Mammogram, right breast, MLO view. 45 y/o patient.
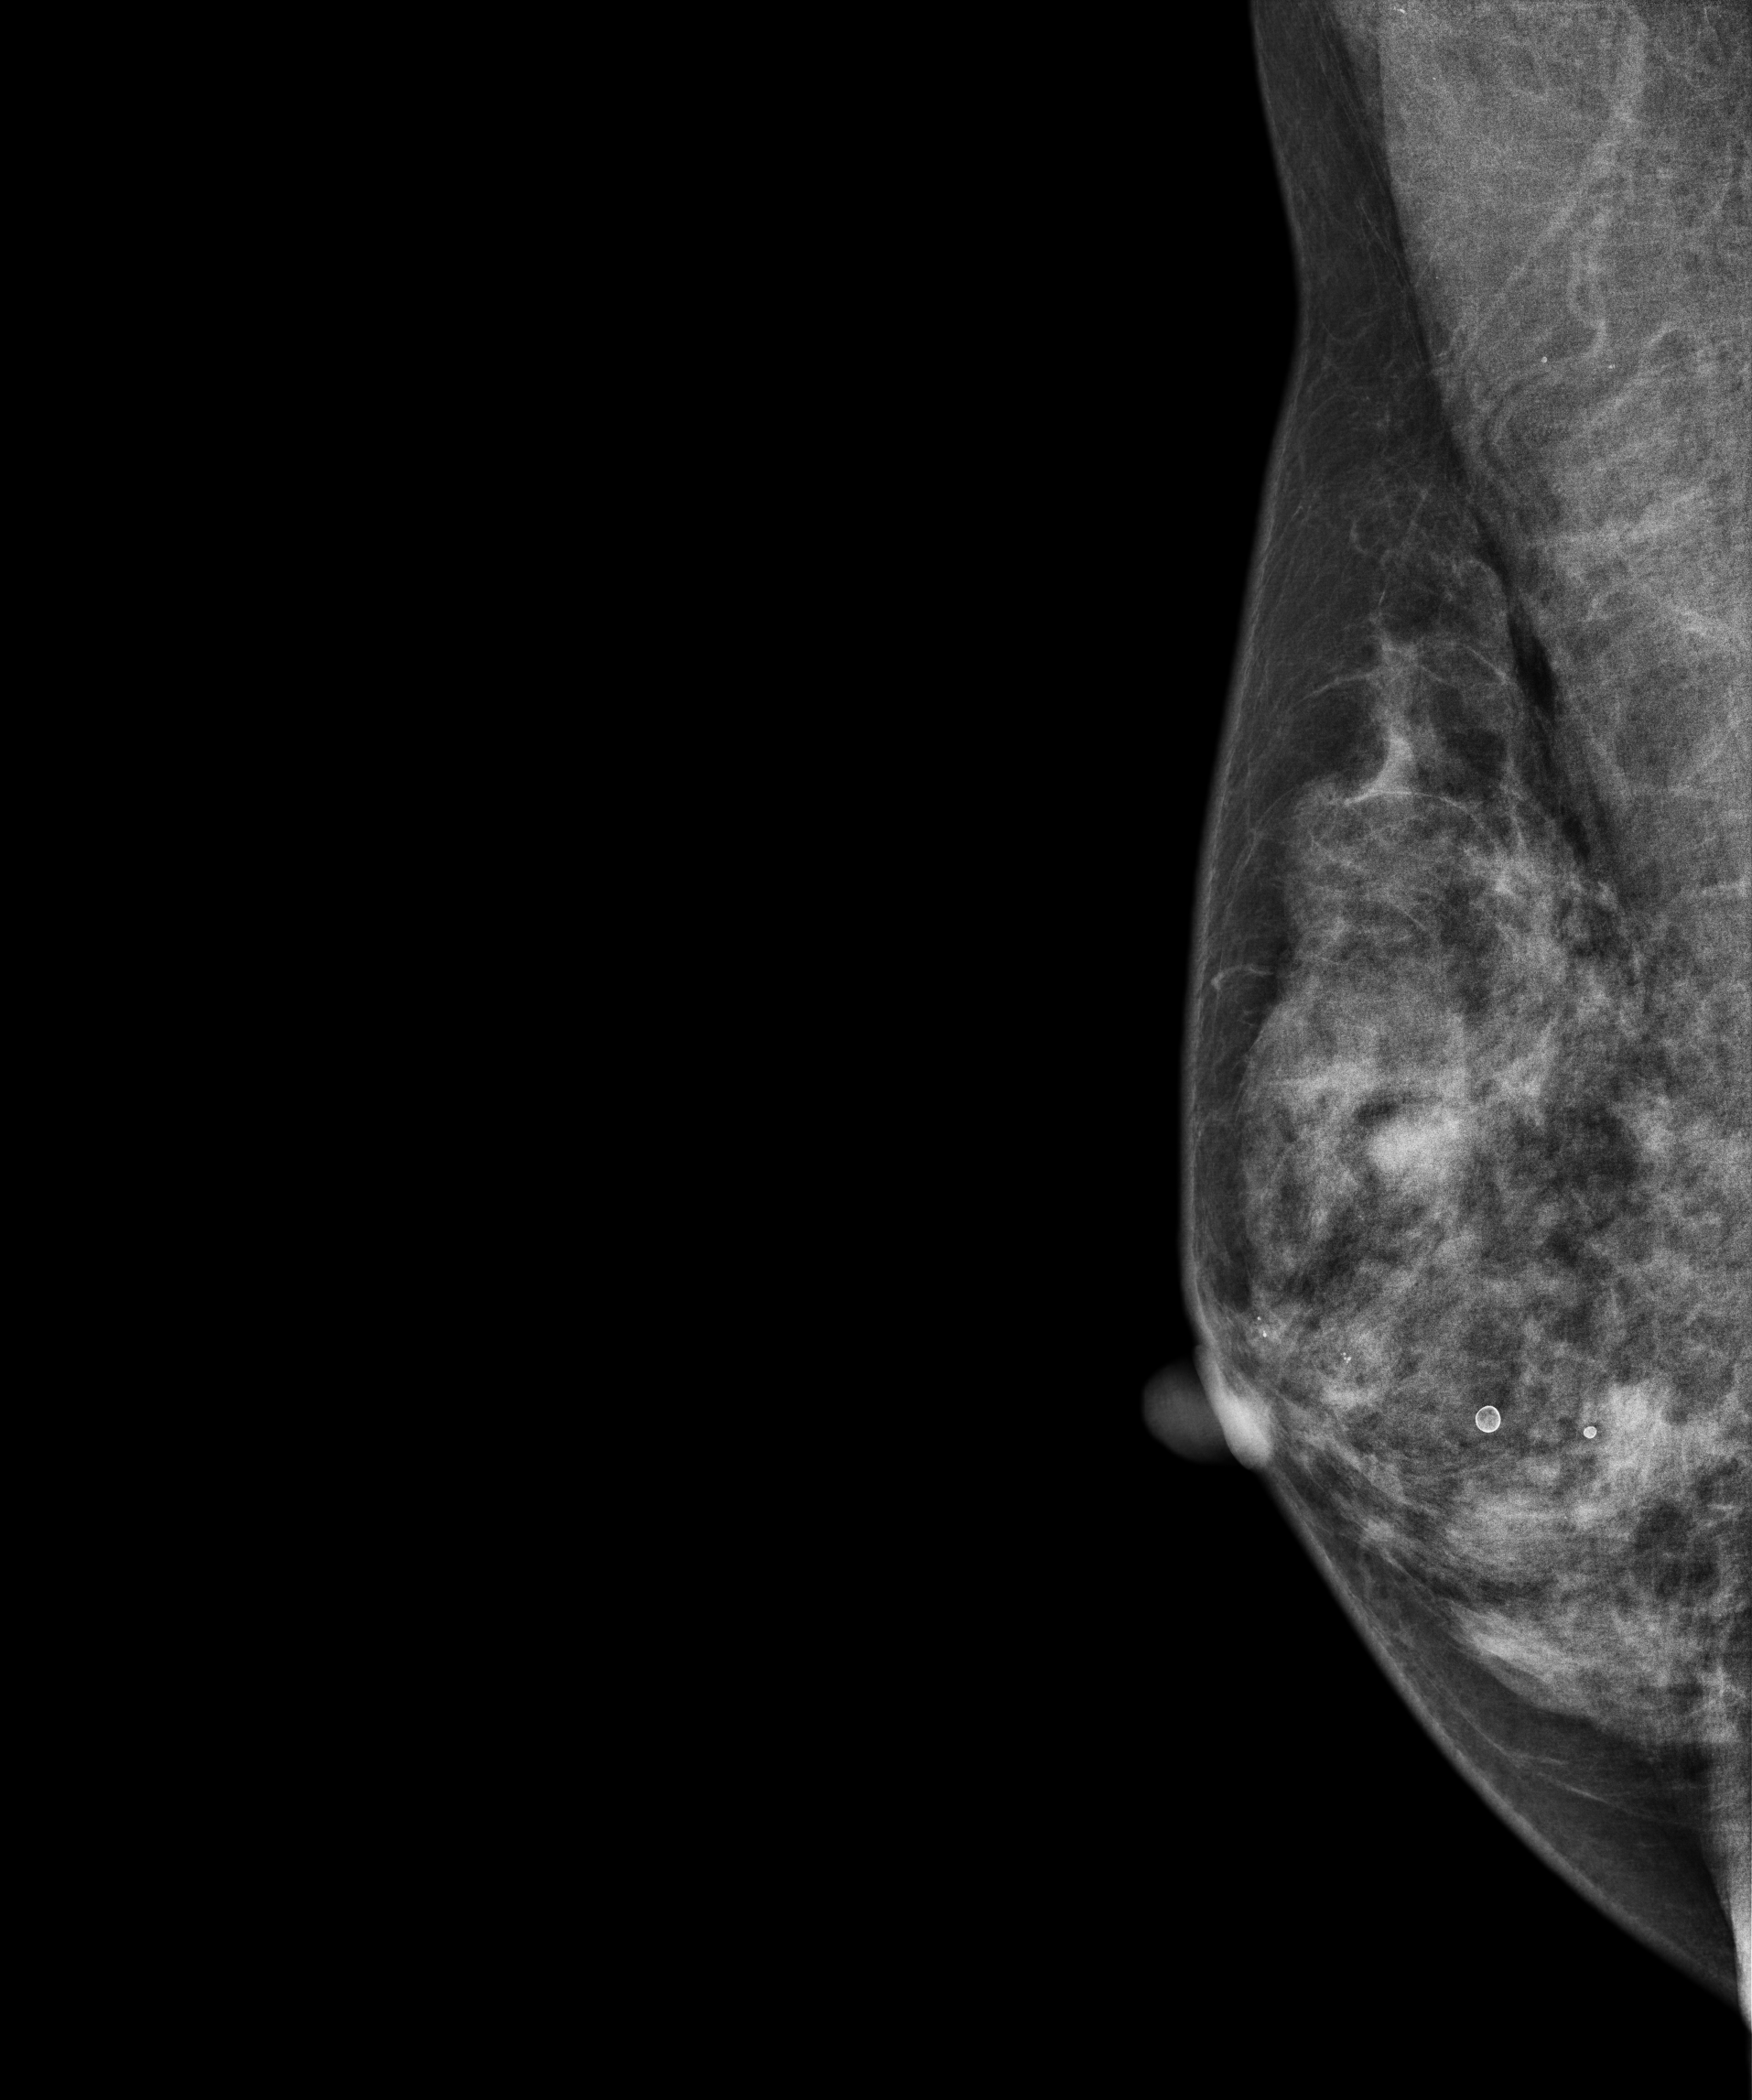
This breast has a mass and calcifications, histologically confirmed benign.